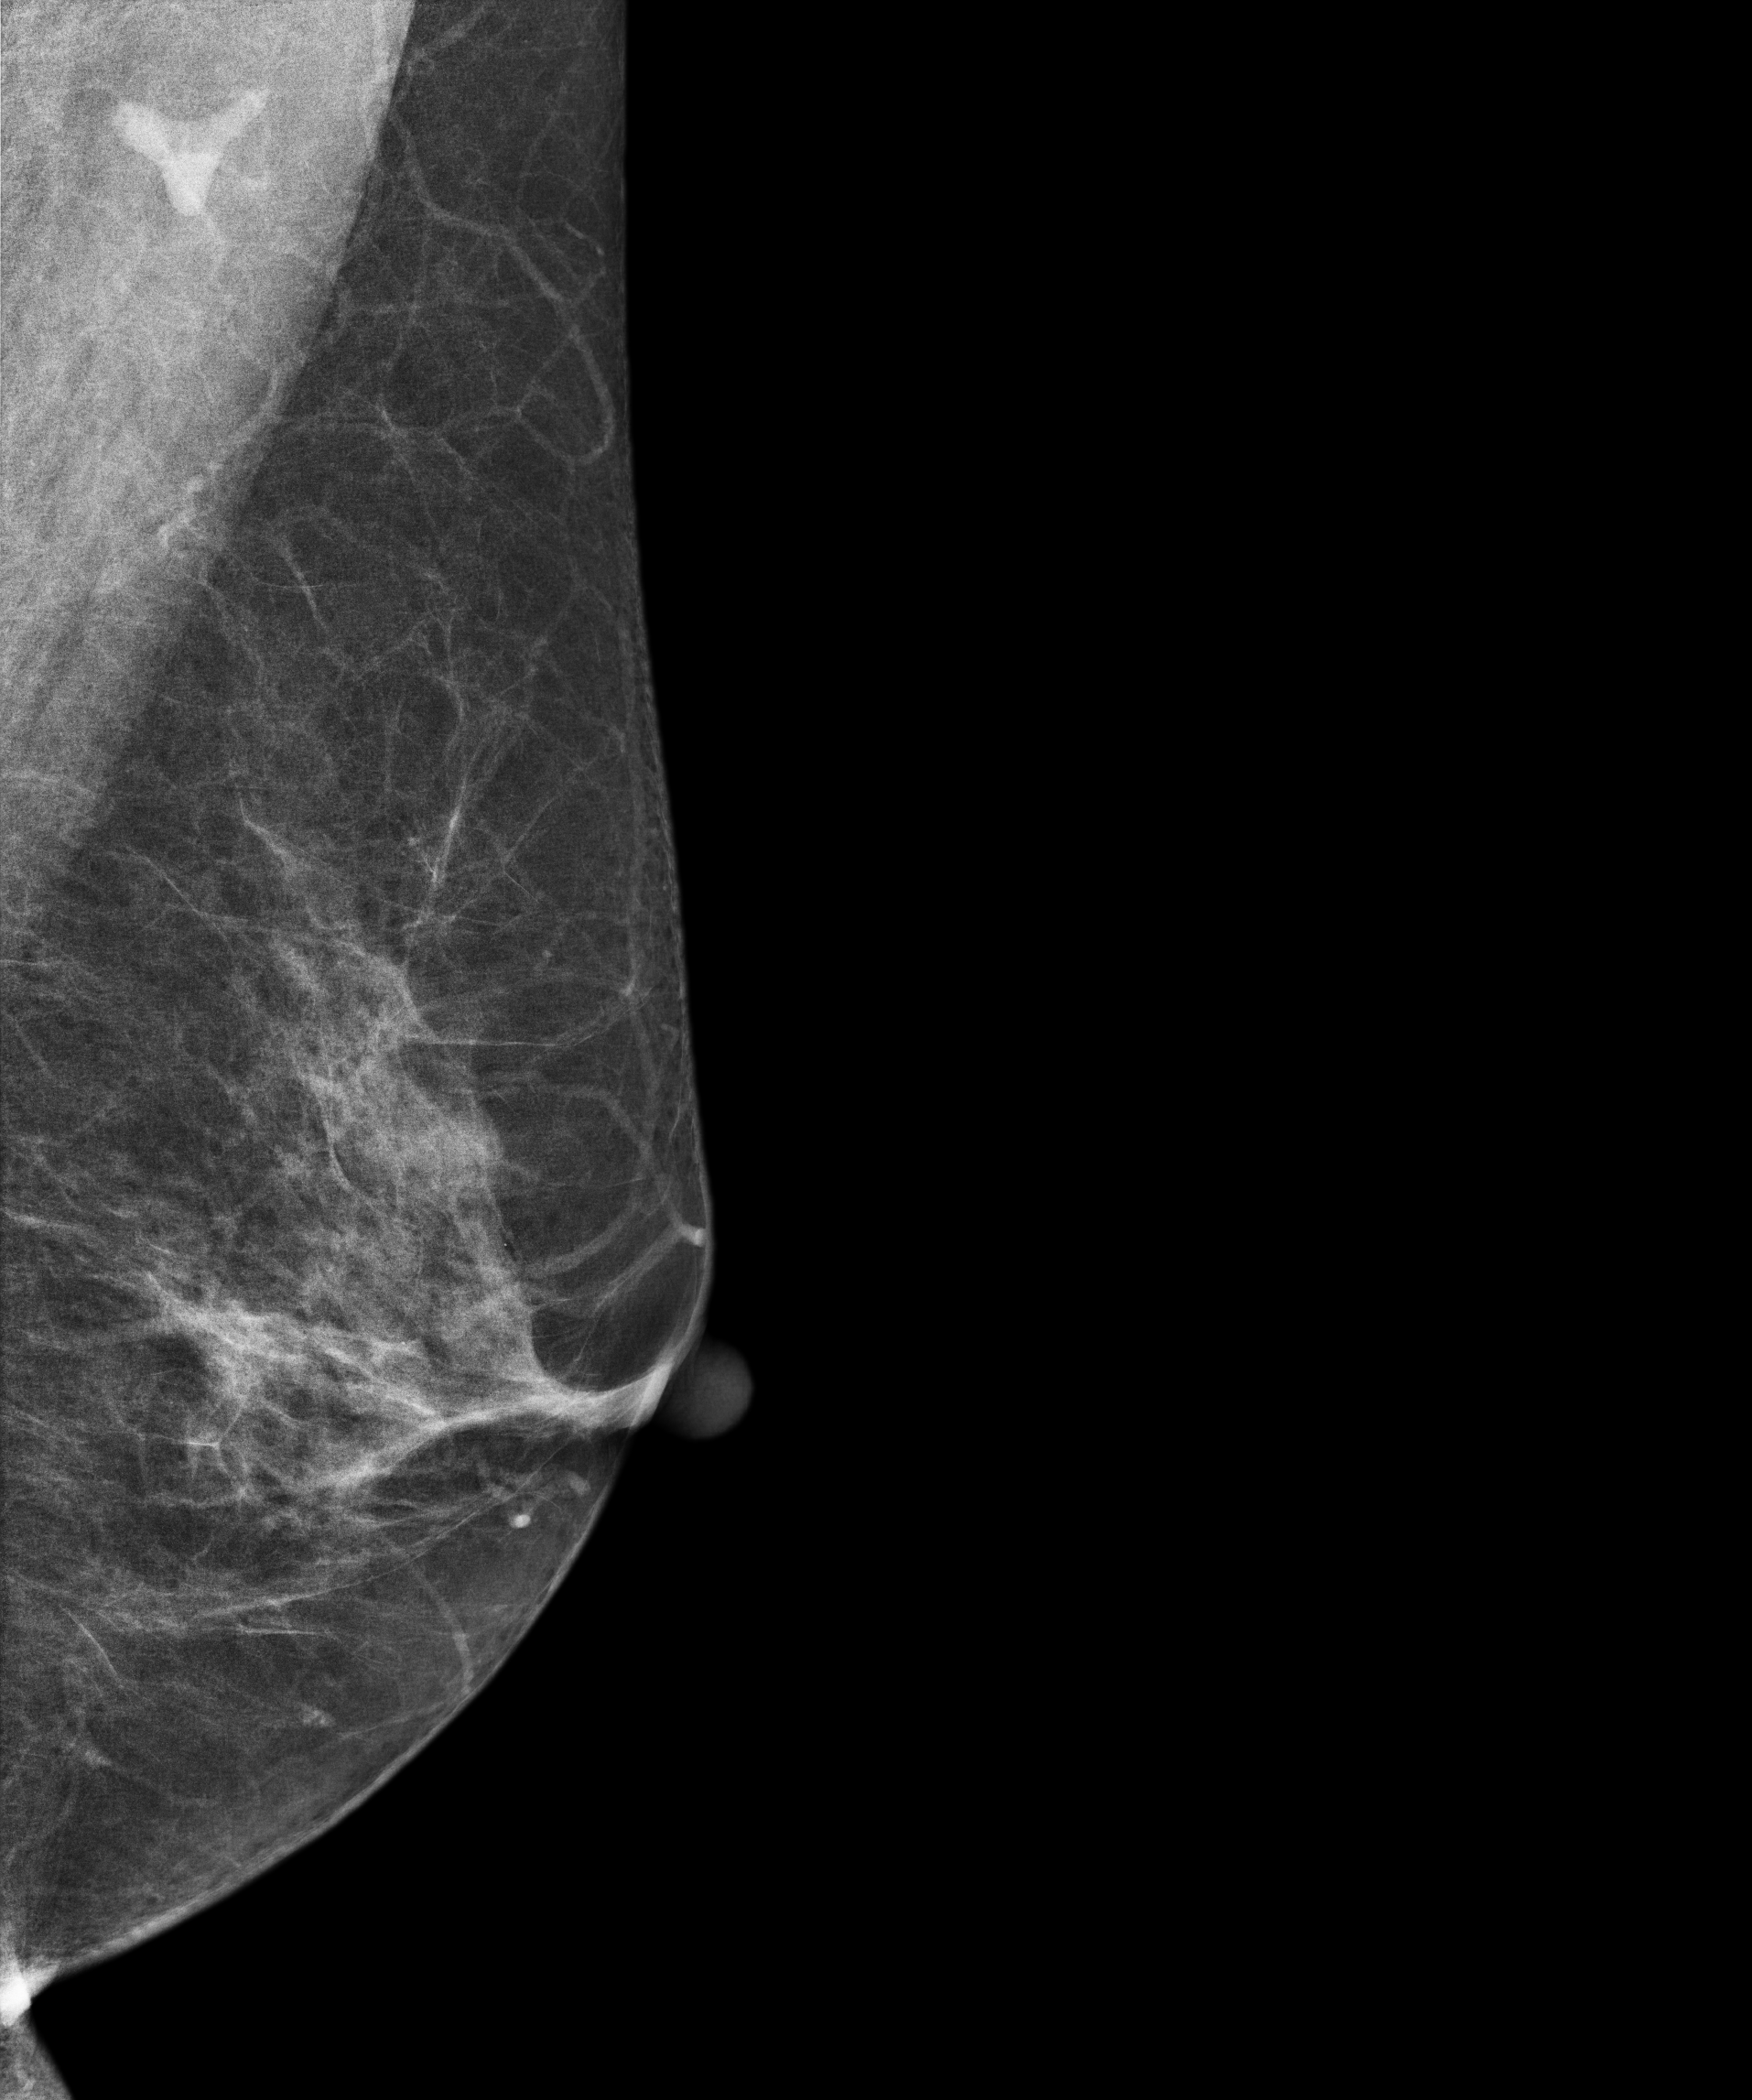
Left-breast mammogram, medio-lateral oblique. 66-year-old patient.
Contralateral breast — no documented abnormality on this side.